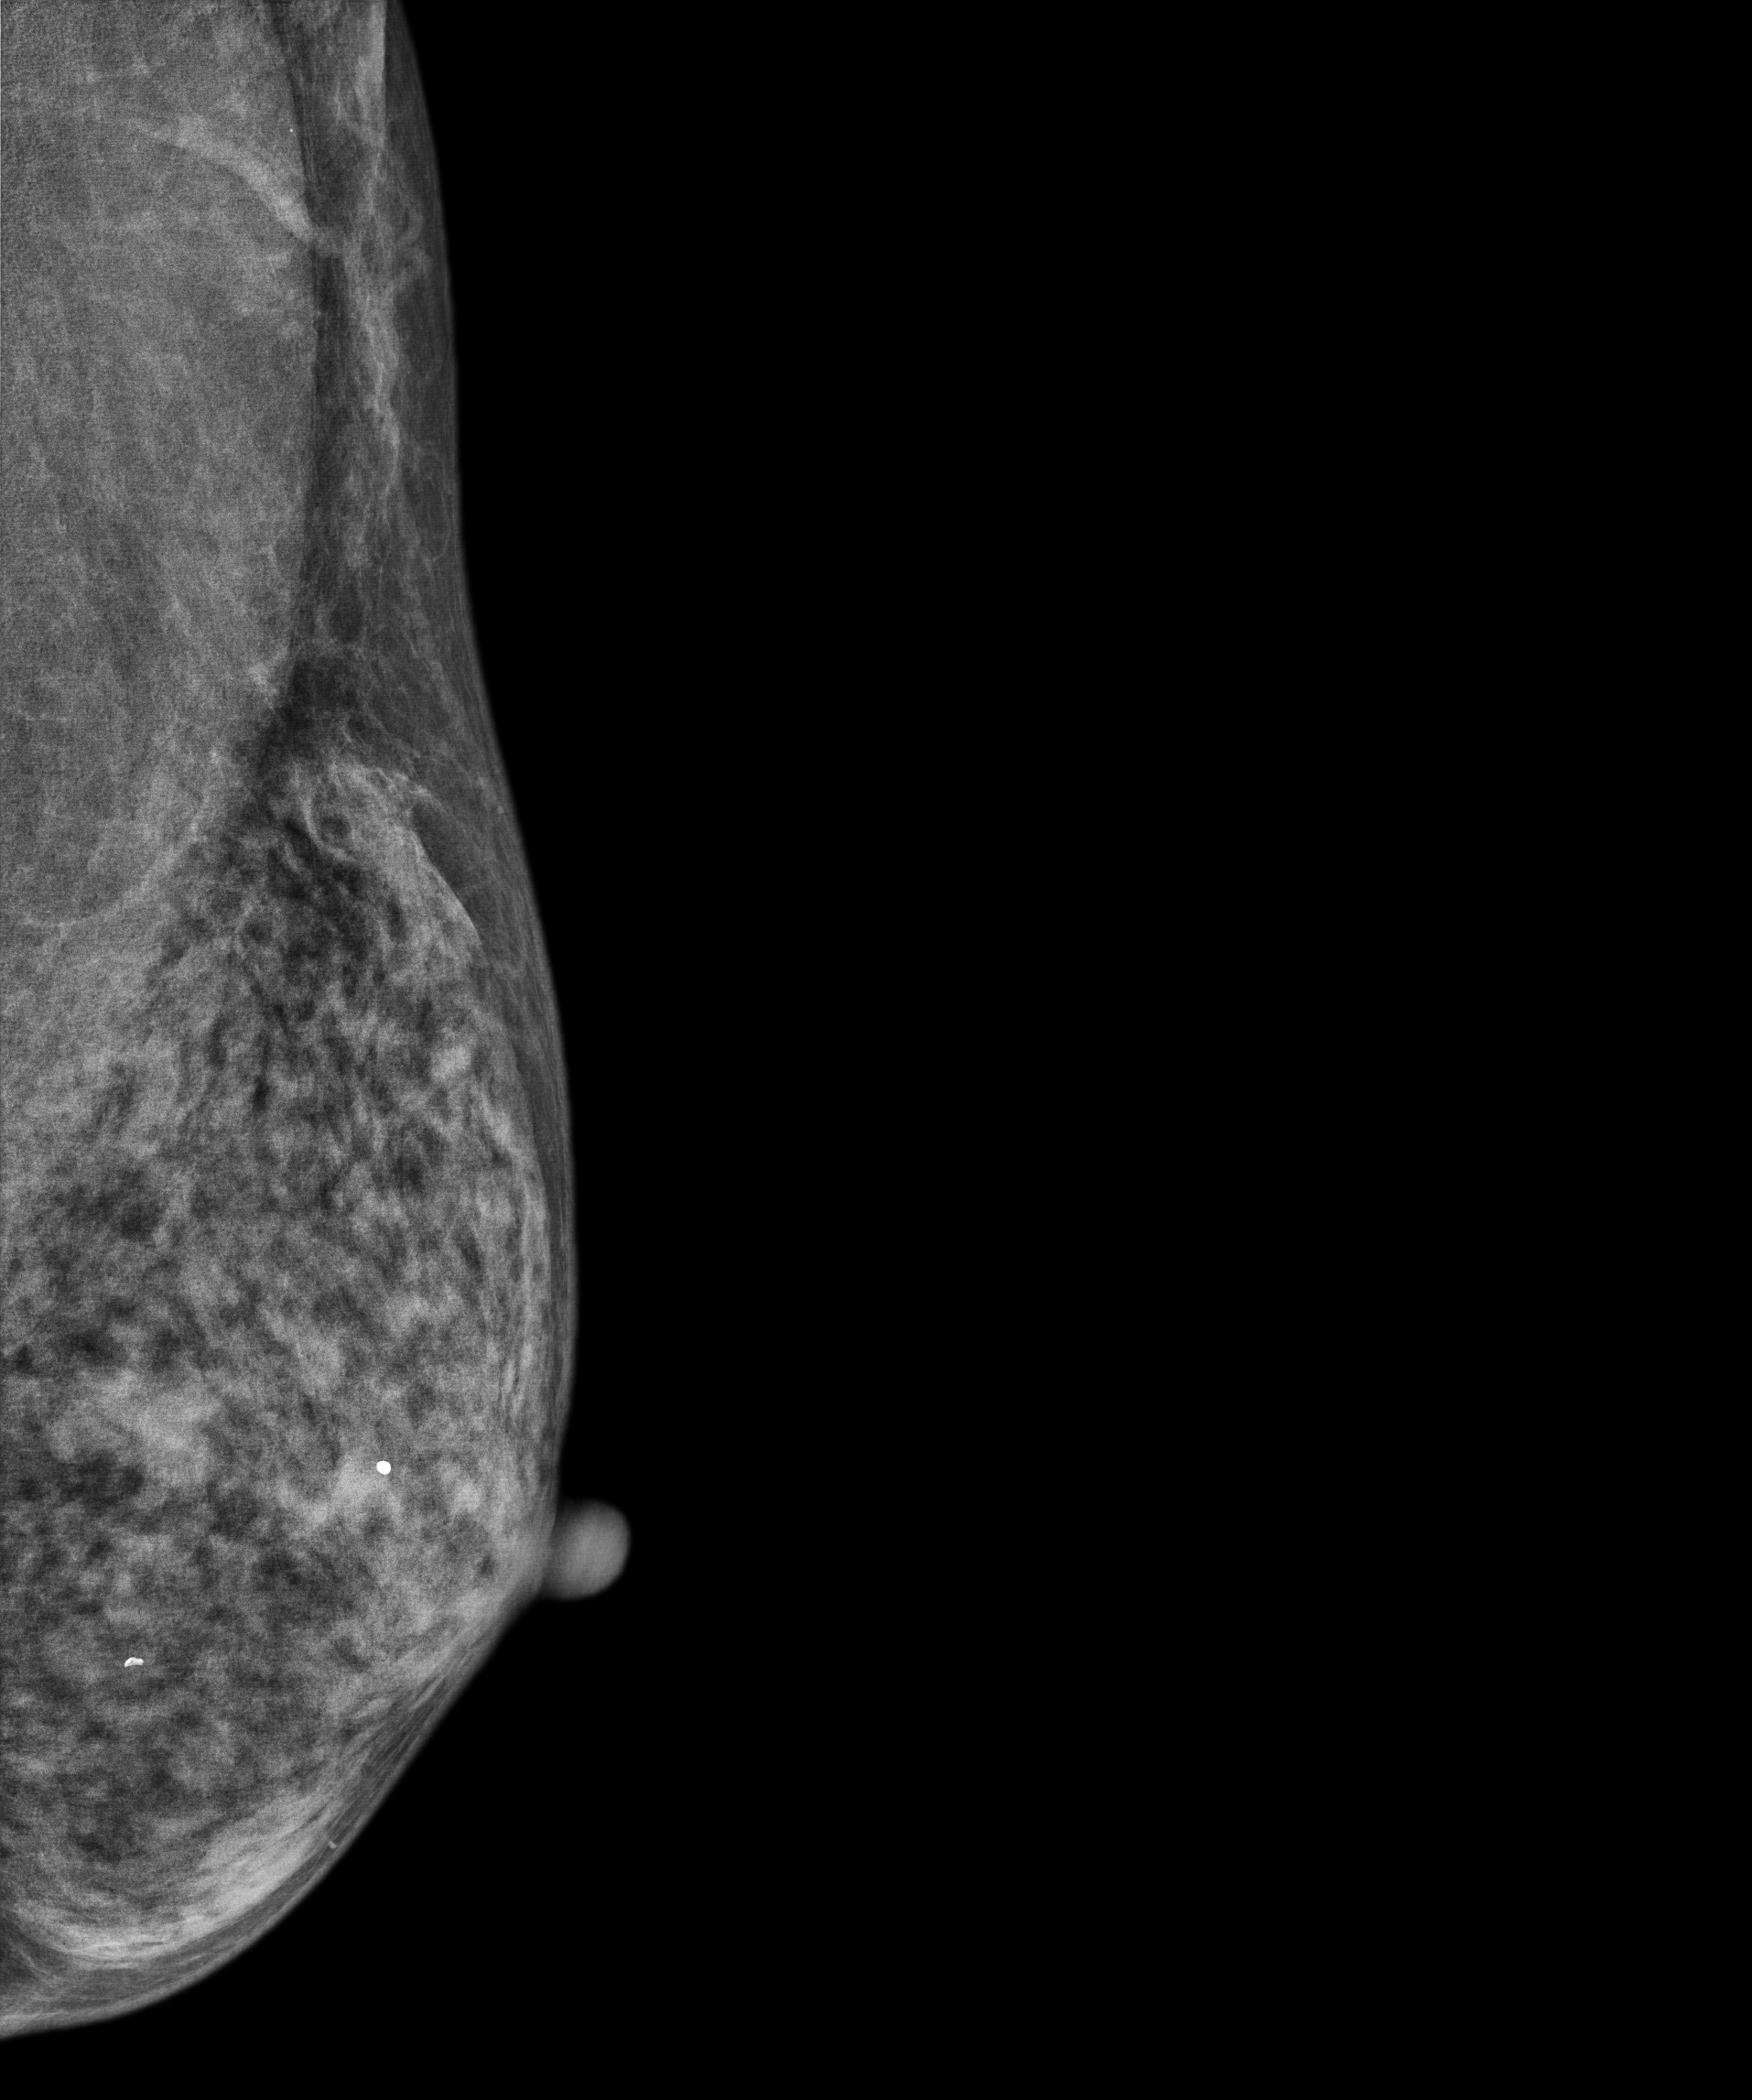
Mammogram — left MLO. Patient age 57.
This breast has a mass, biopsy-proven malignant.